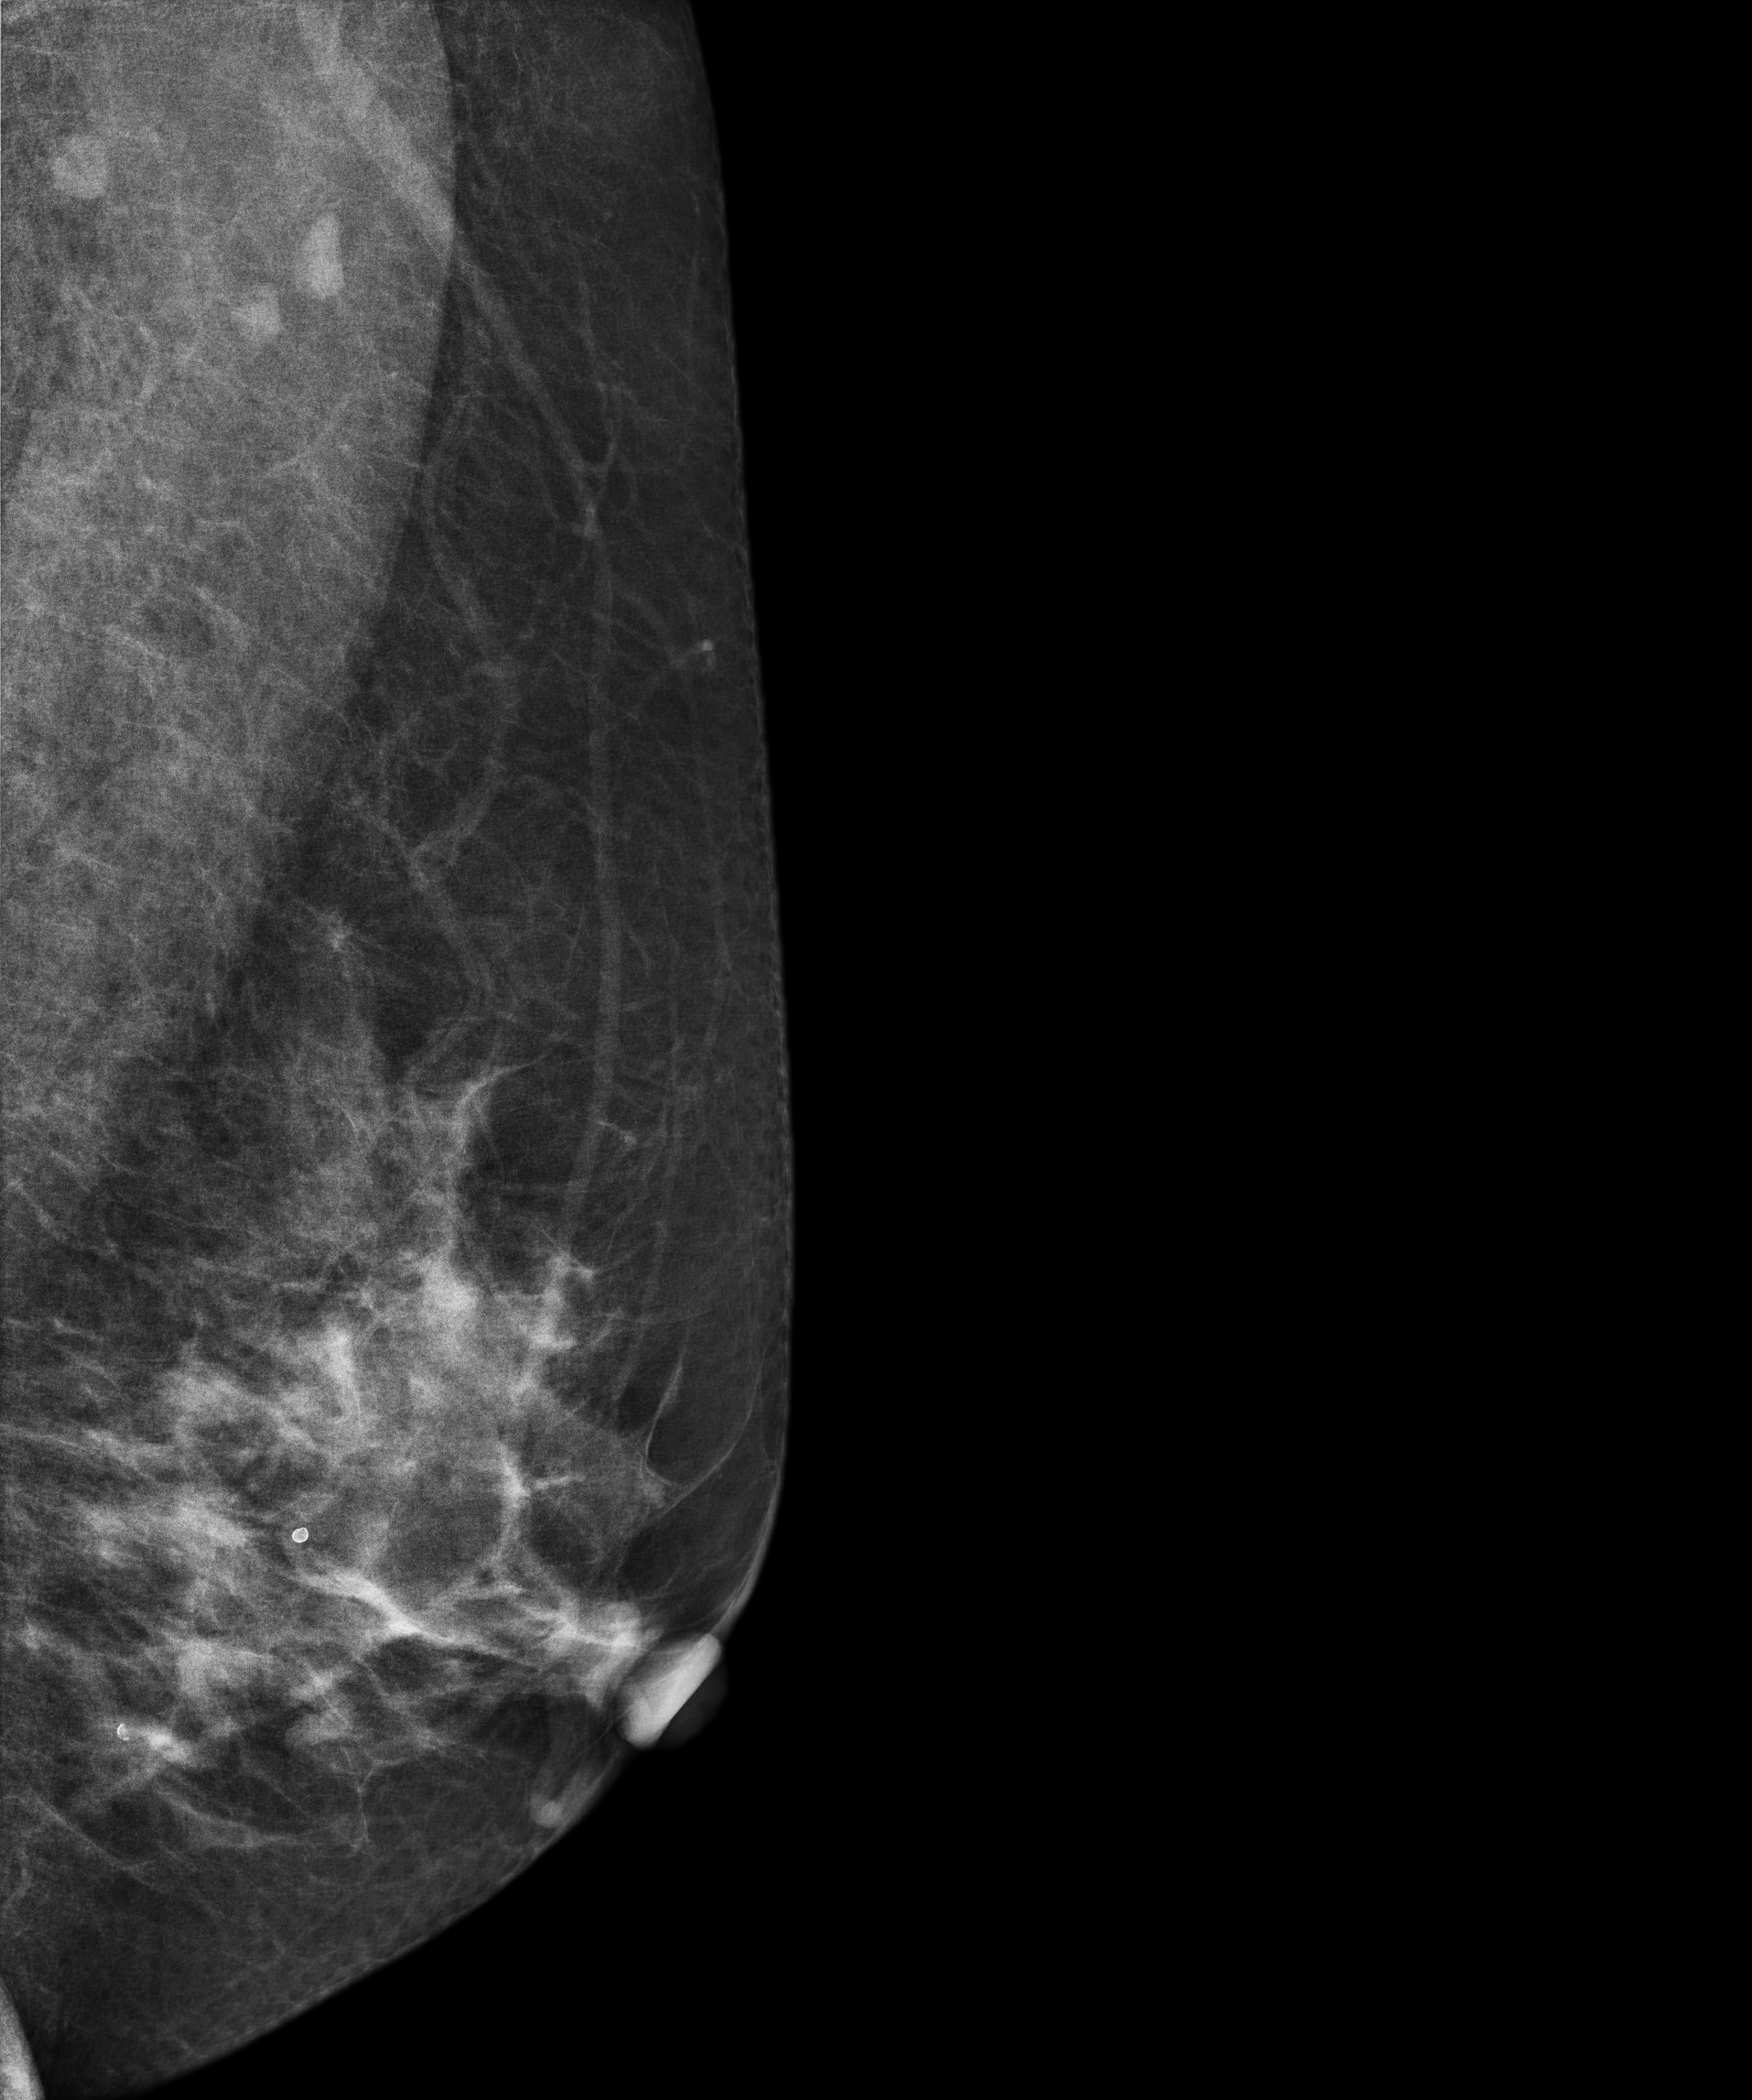
Mammogram — left MLO. 57-year-old patient.
Contralateral breast — no documented abnormality on this side.